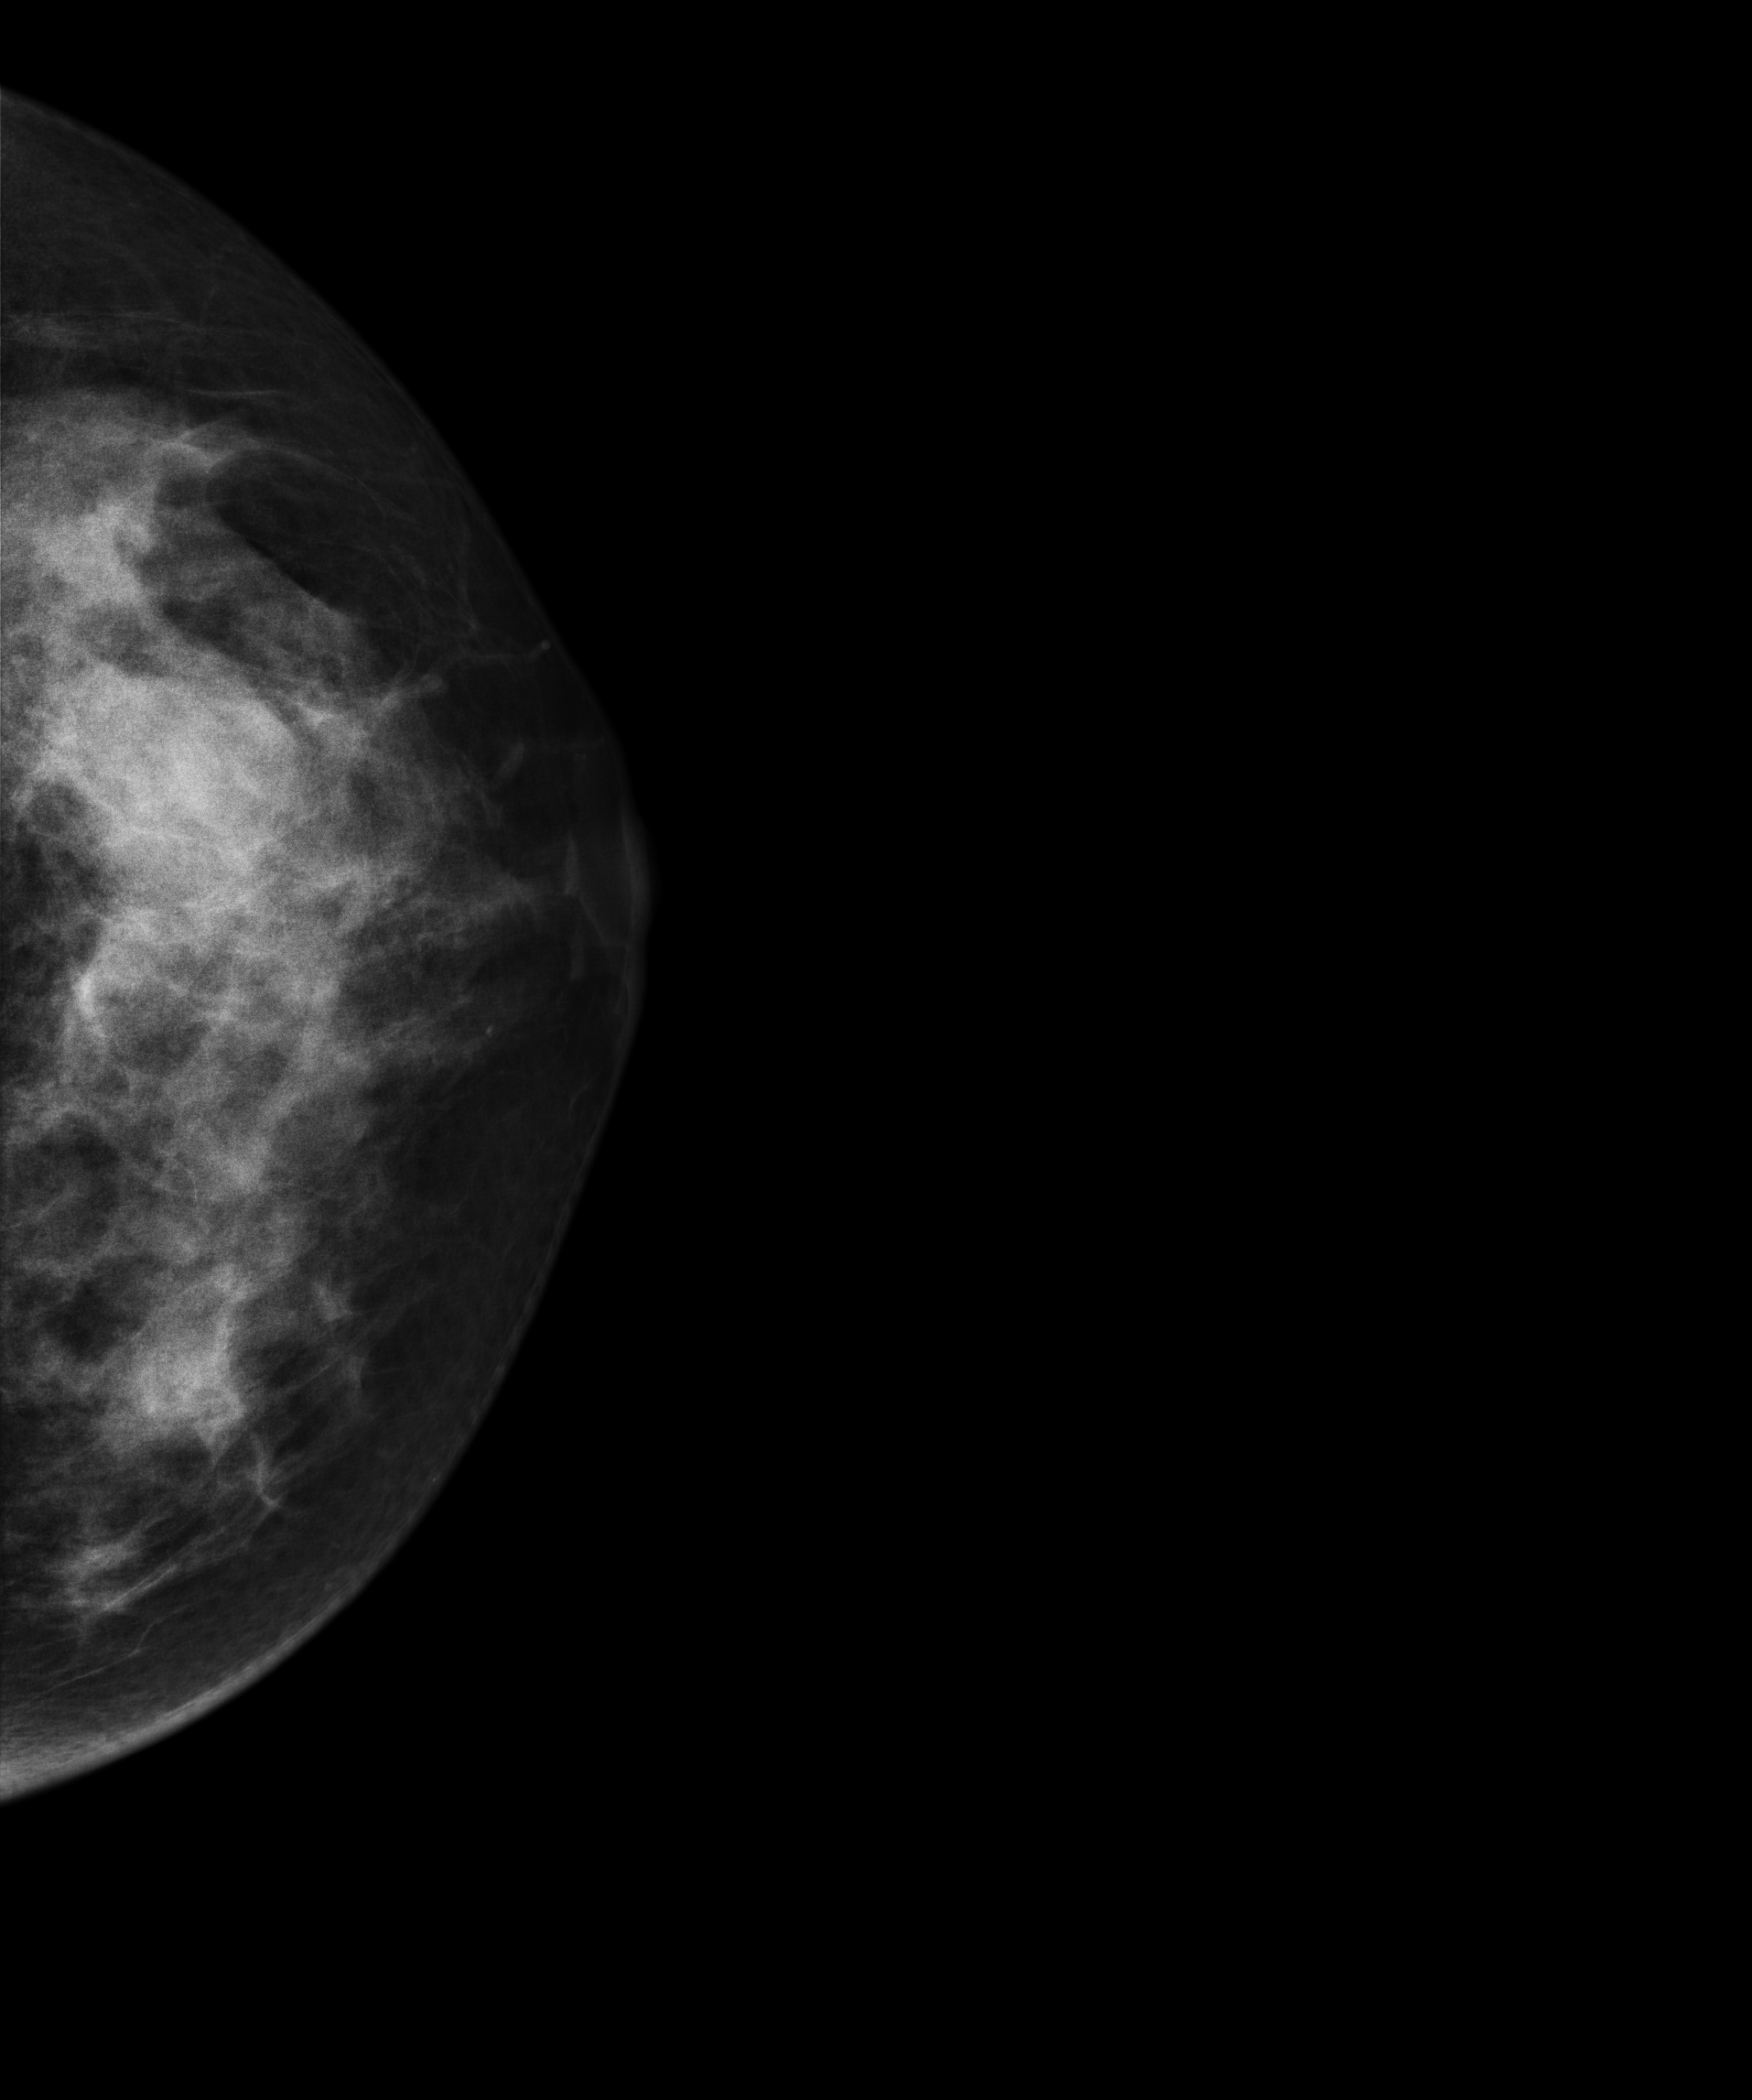
Left-breast mammogram, cranio-caudal. 42 y/o patient.
This breast has a mass, pathology-confirmed malignant. Molecular subtype: triple-negative.